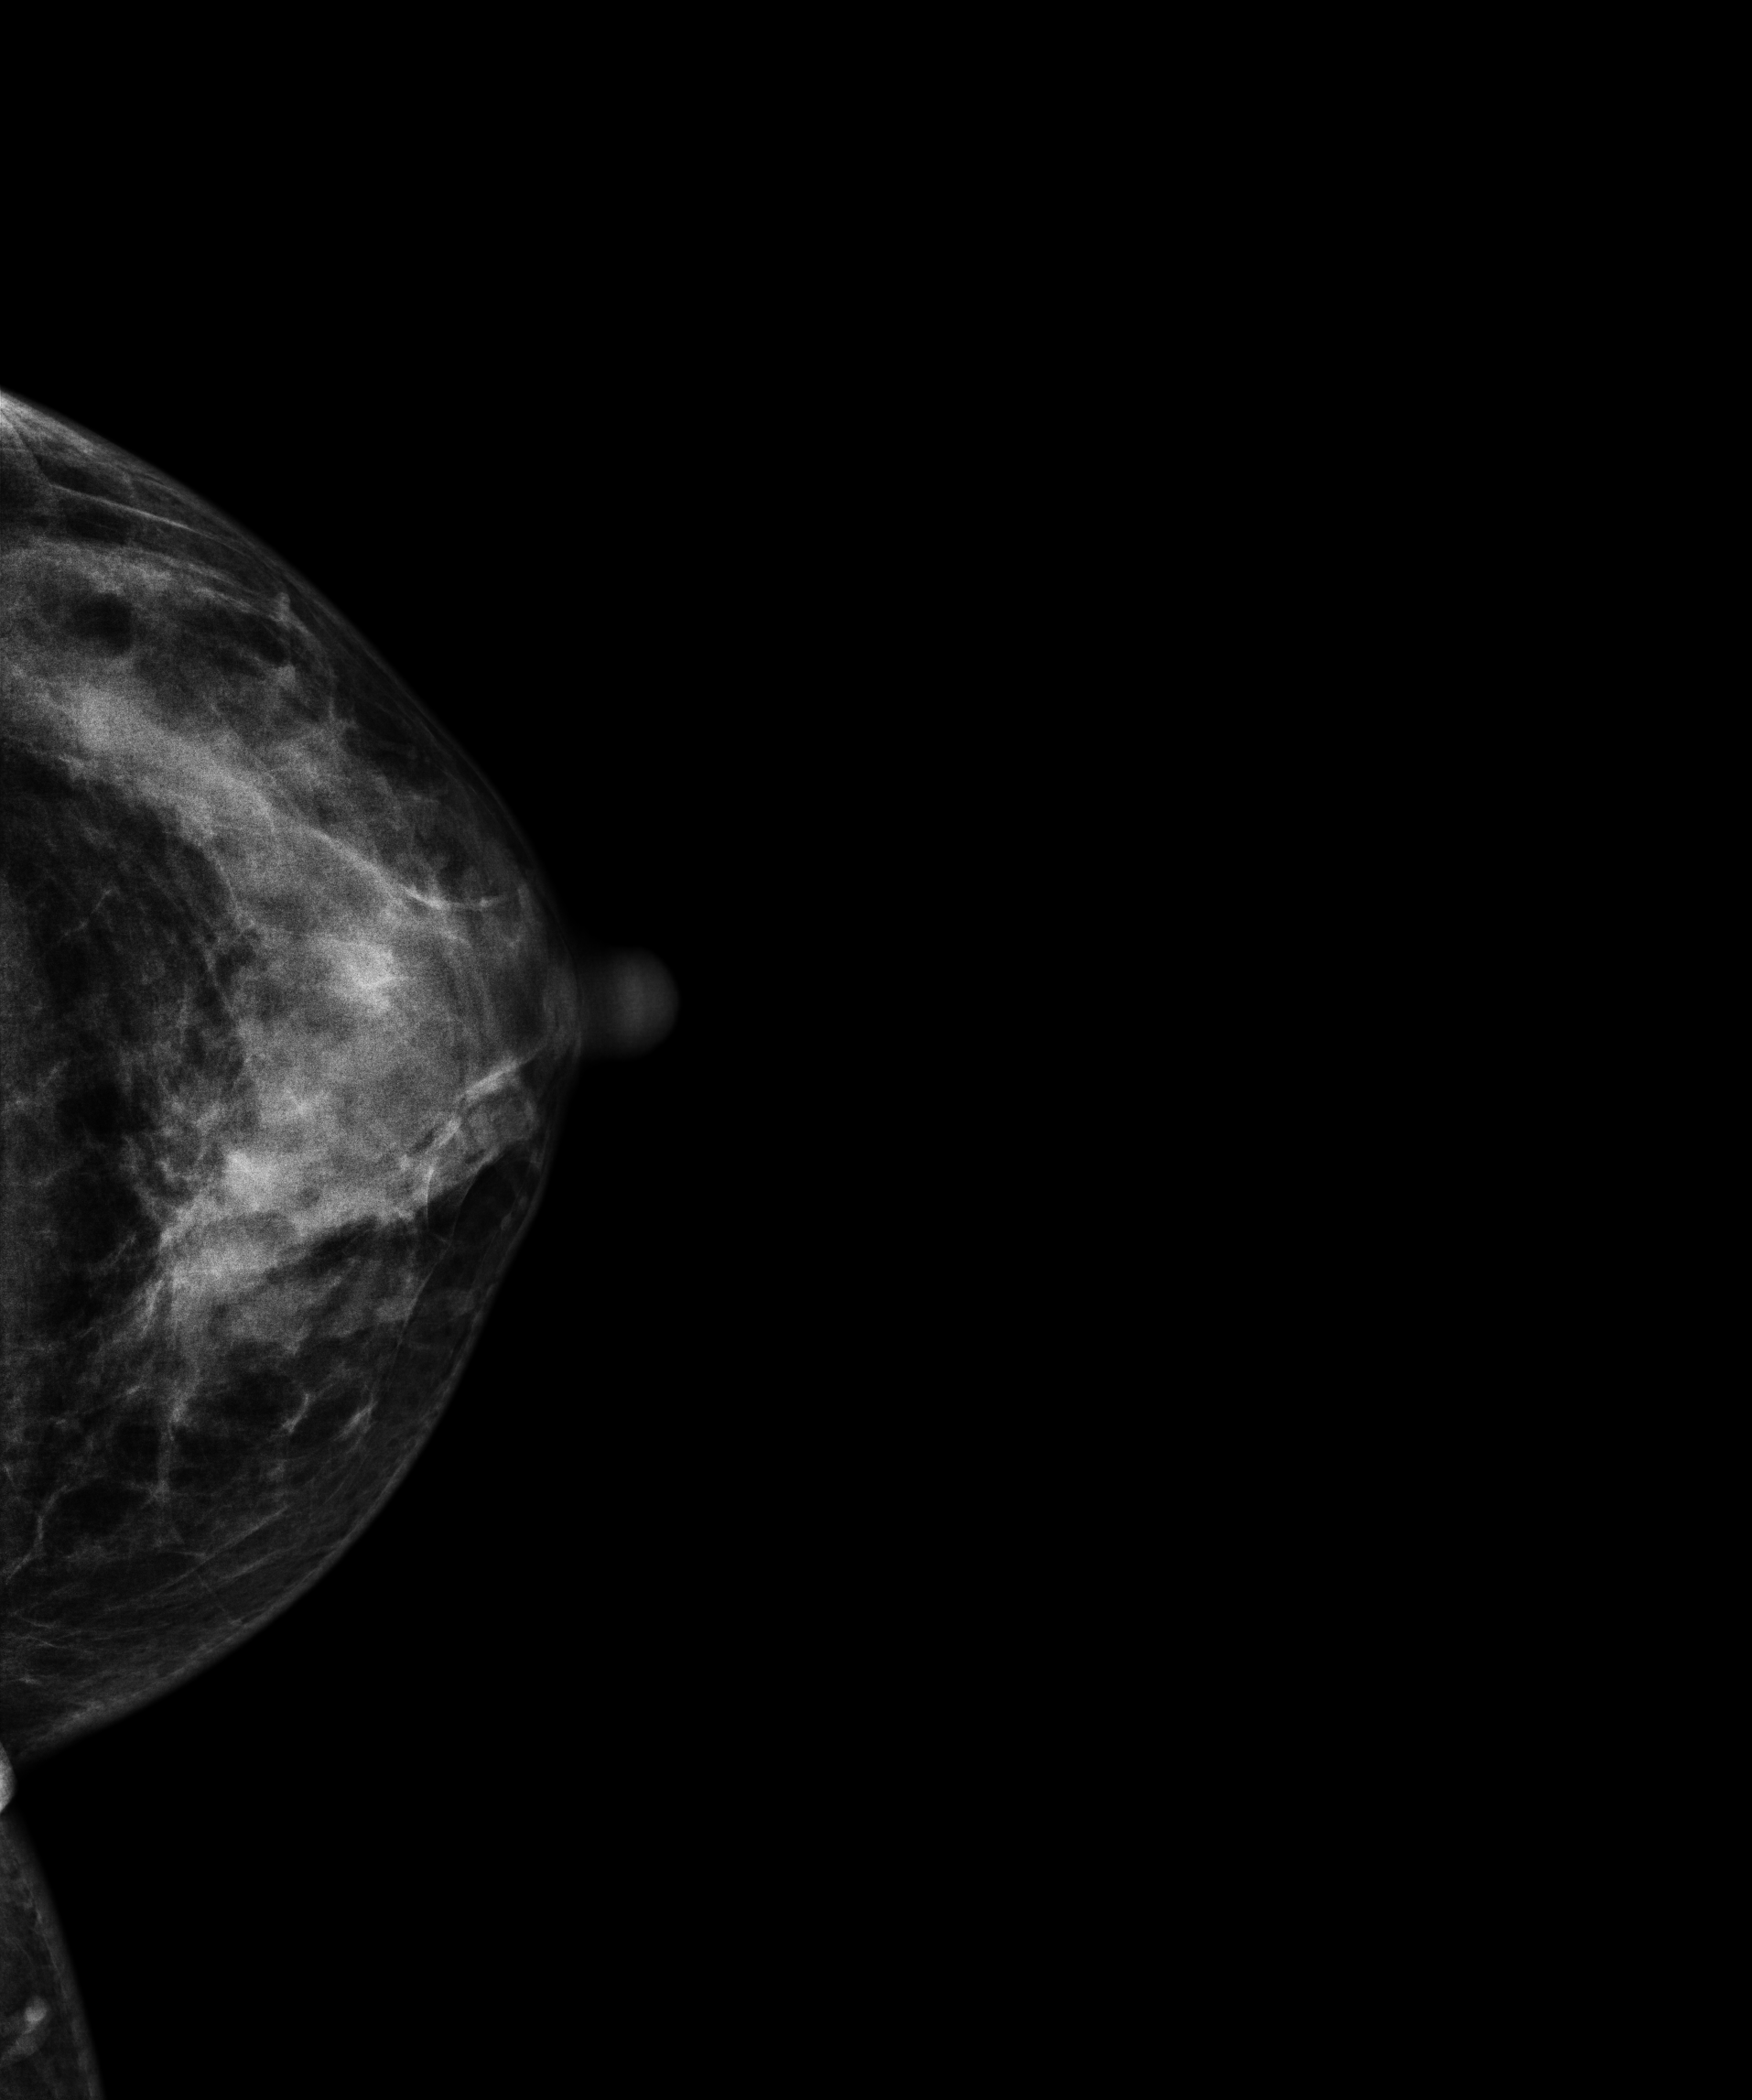
Left-breast mammogram, cranio-caudal. 35 y/o patient.
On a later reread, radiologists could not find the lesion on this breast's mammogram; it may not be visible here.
This breast has a mass, histologically confirmed malignant. Molecular subtype: luminal B.